Mammogram, left breast, CC view. Patient age 66.
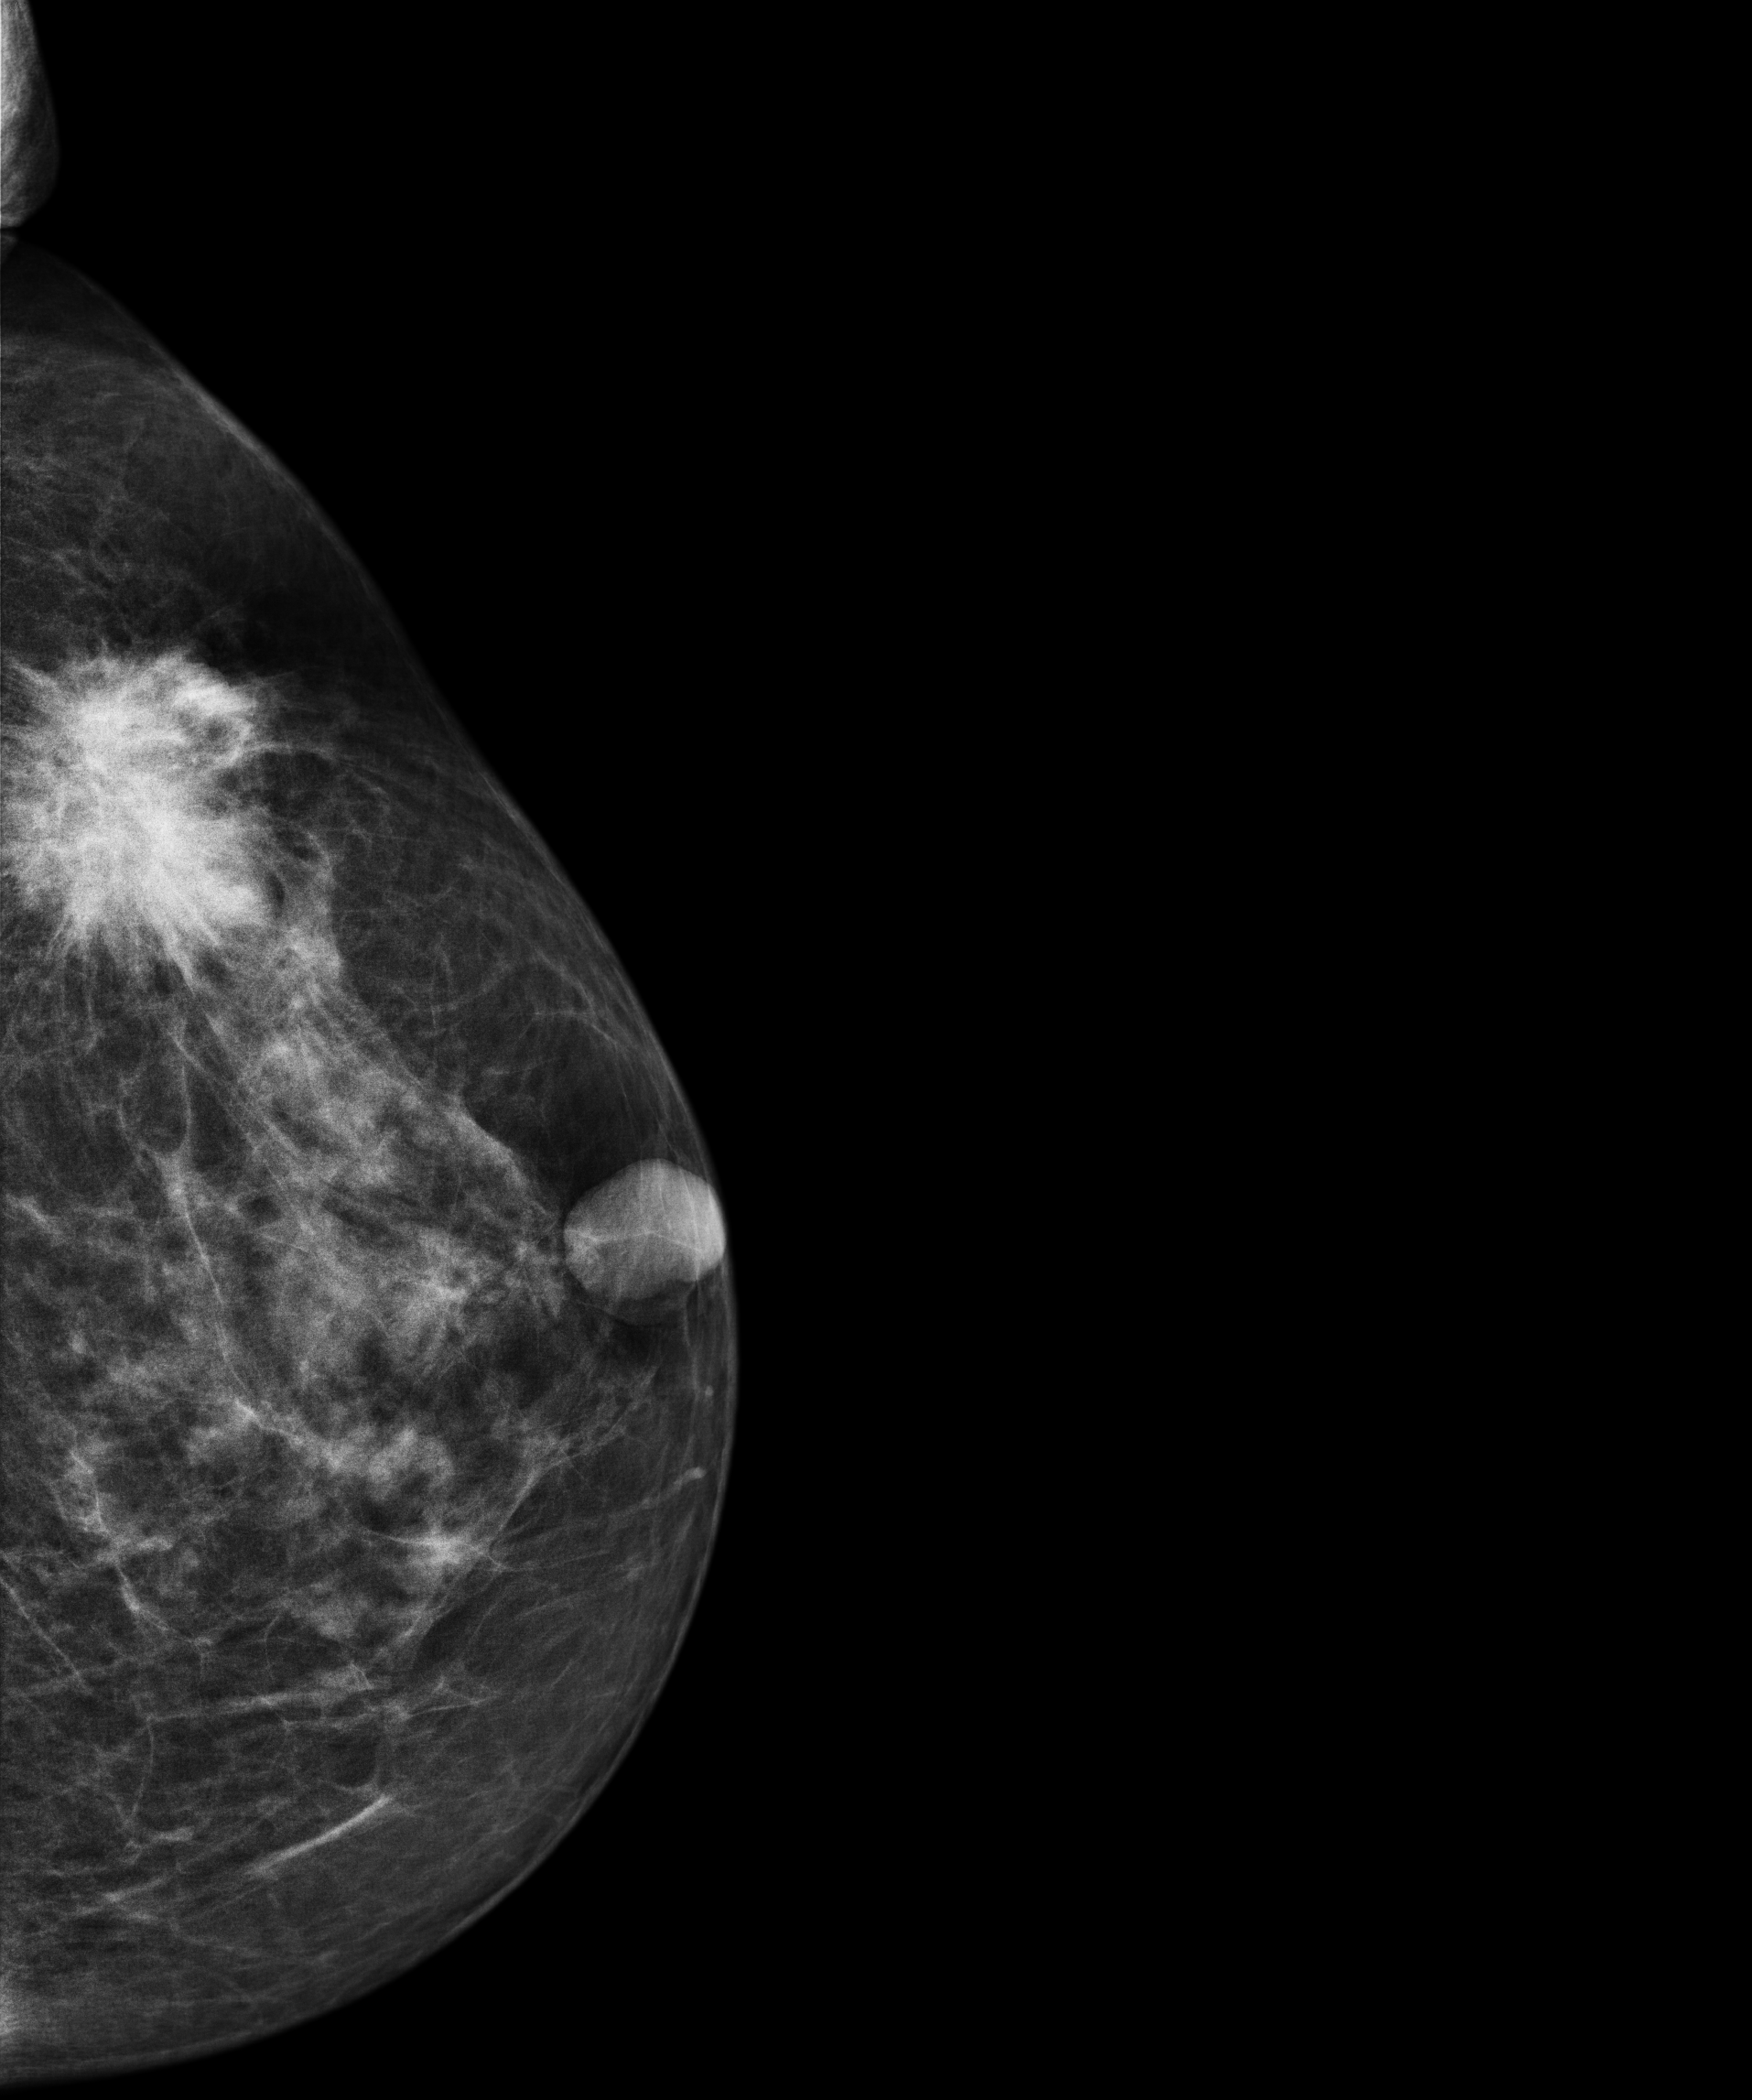
This breast has a mass, histologically confirmed malignant. Molecular subtype: luminal B.